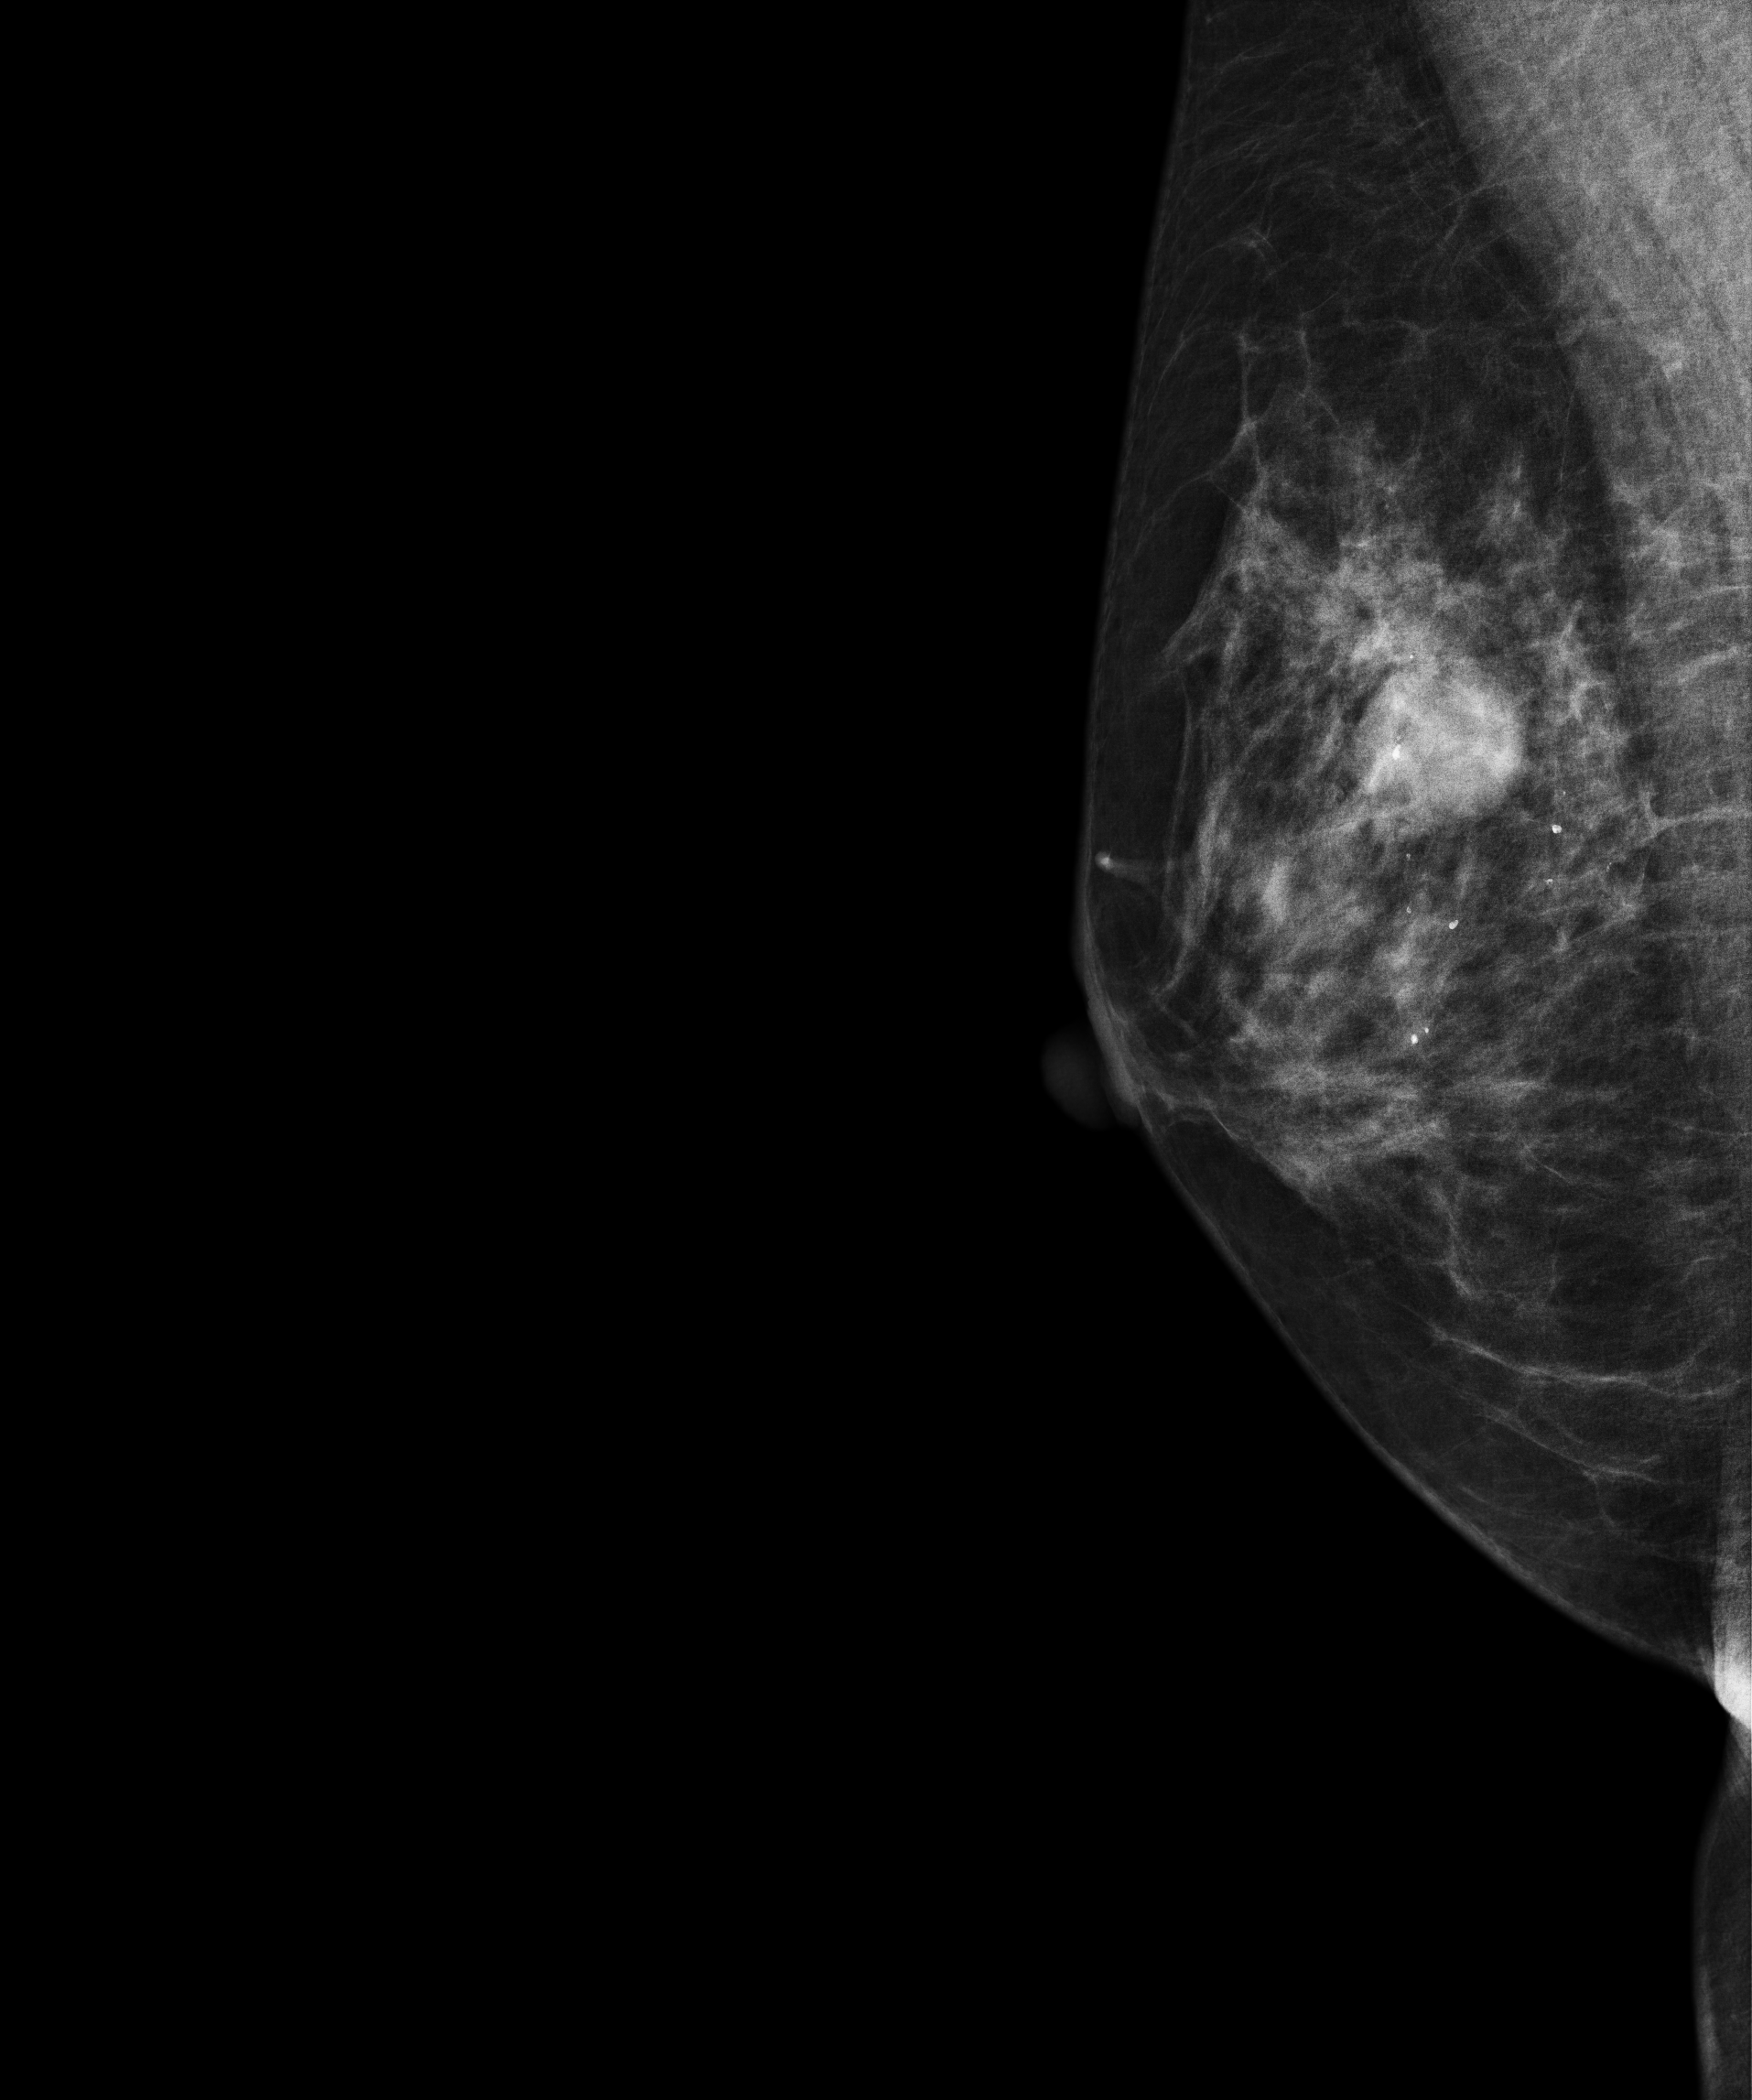
Right-breast mammogram, medio-lateral oblique. Patient age 53.
This breast has a mass and calcifications, pathology-confirmed malignant. Molecular subtype: triple-negative.